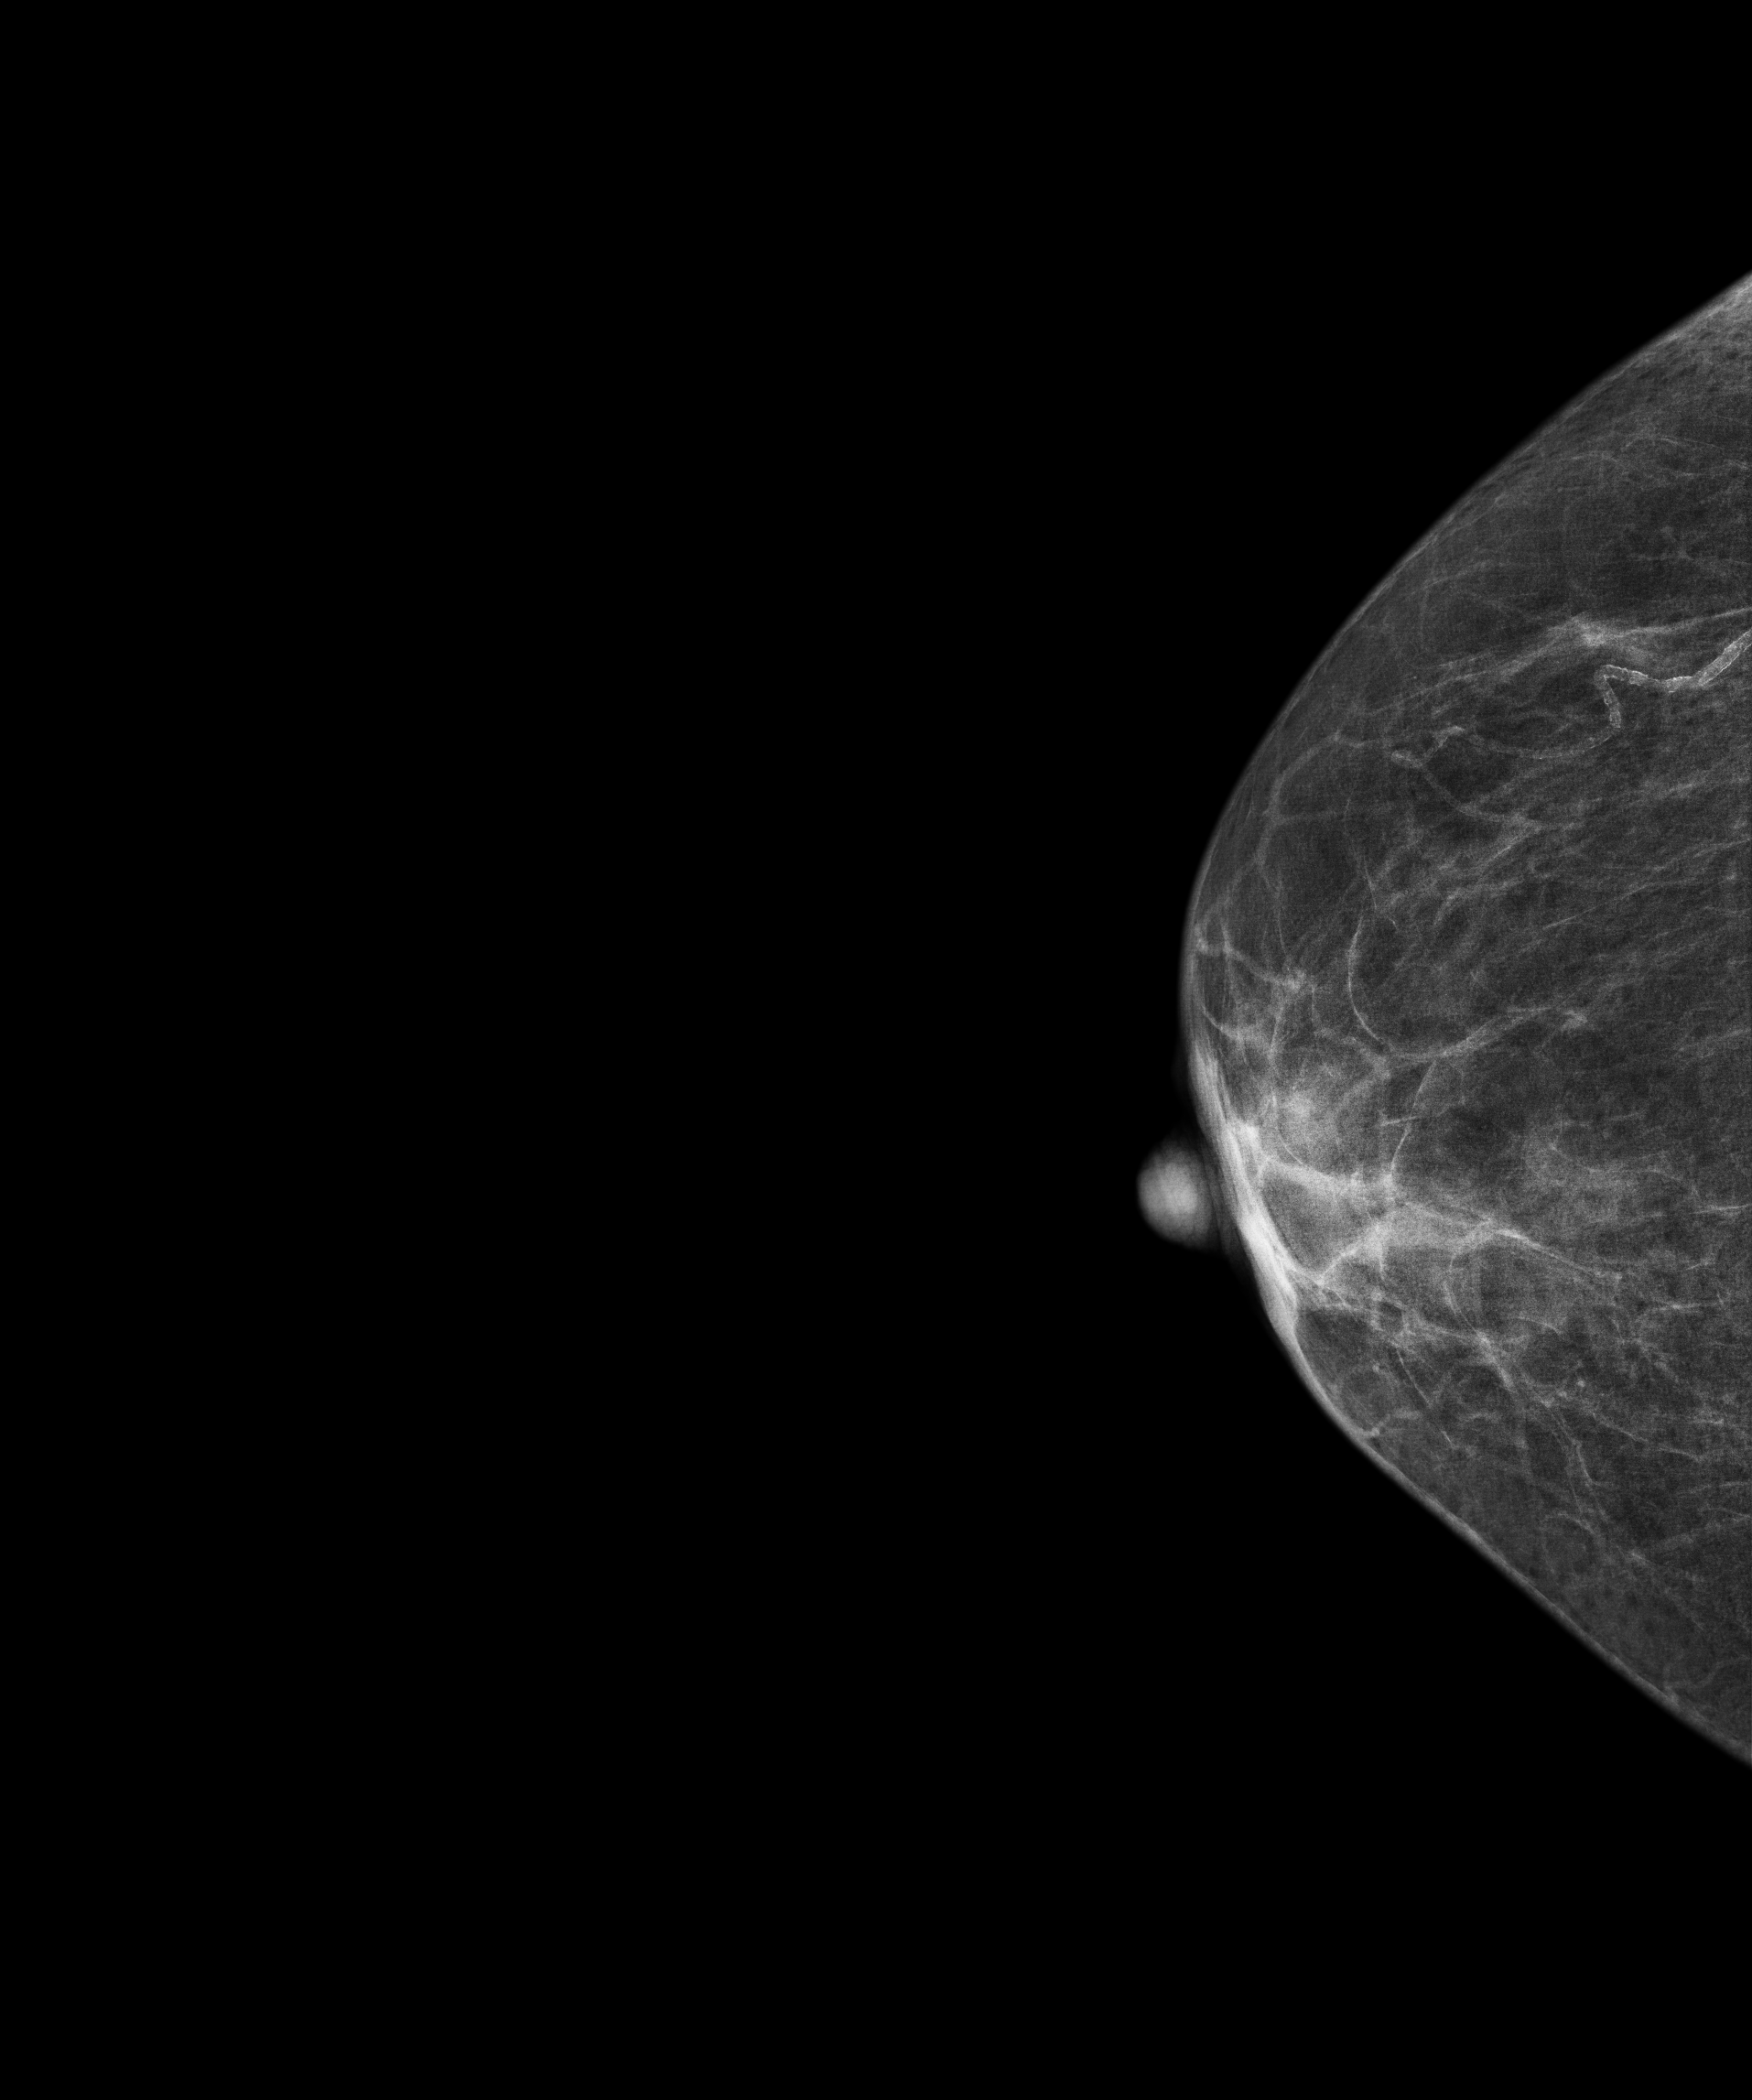
Mammogram — right CC. 69 y/o patient.
Contralateral breast — no documented abnormality on this side.